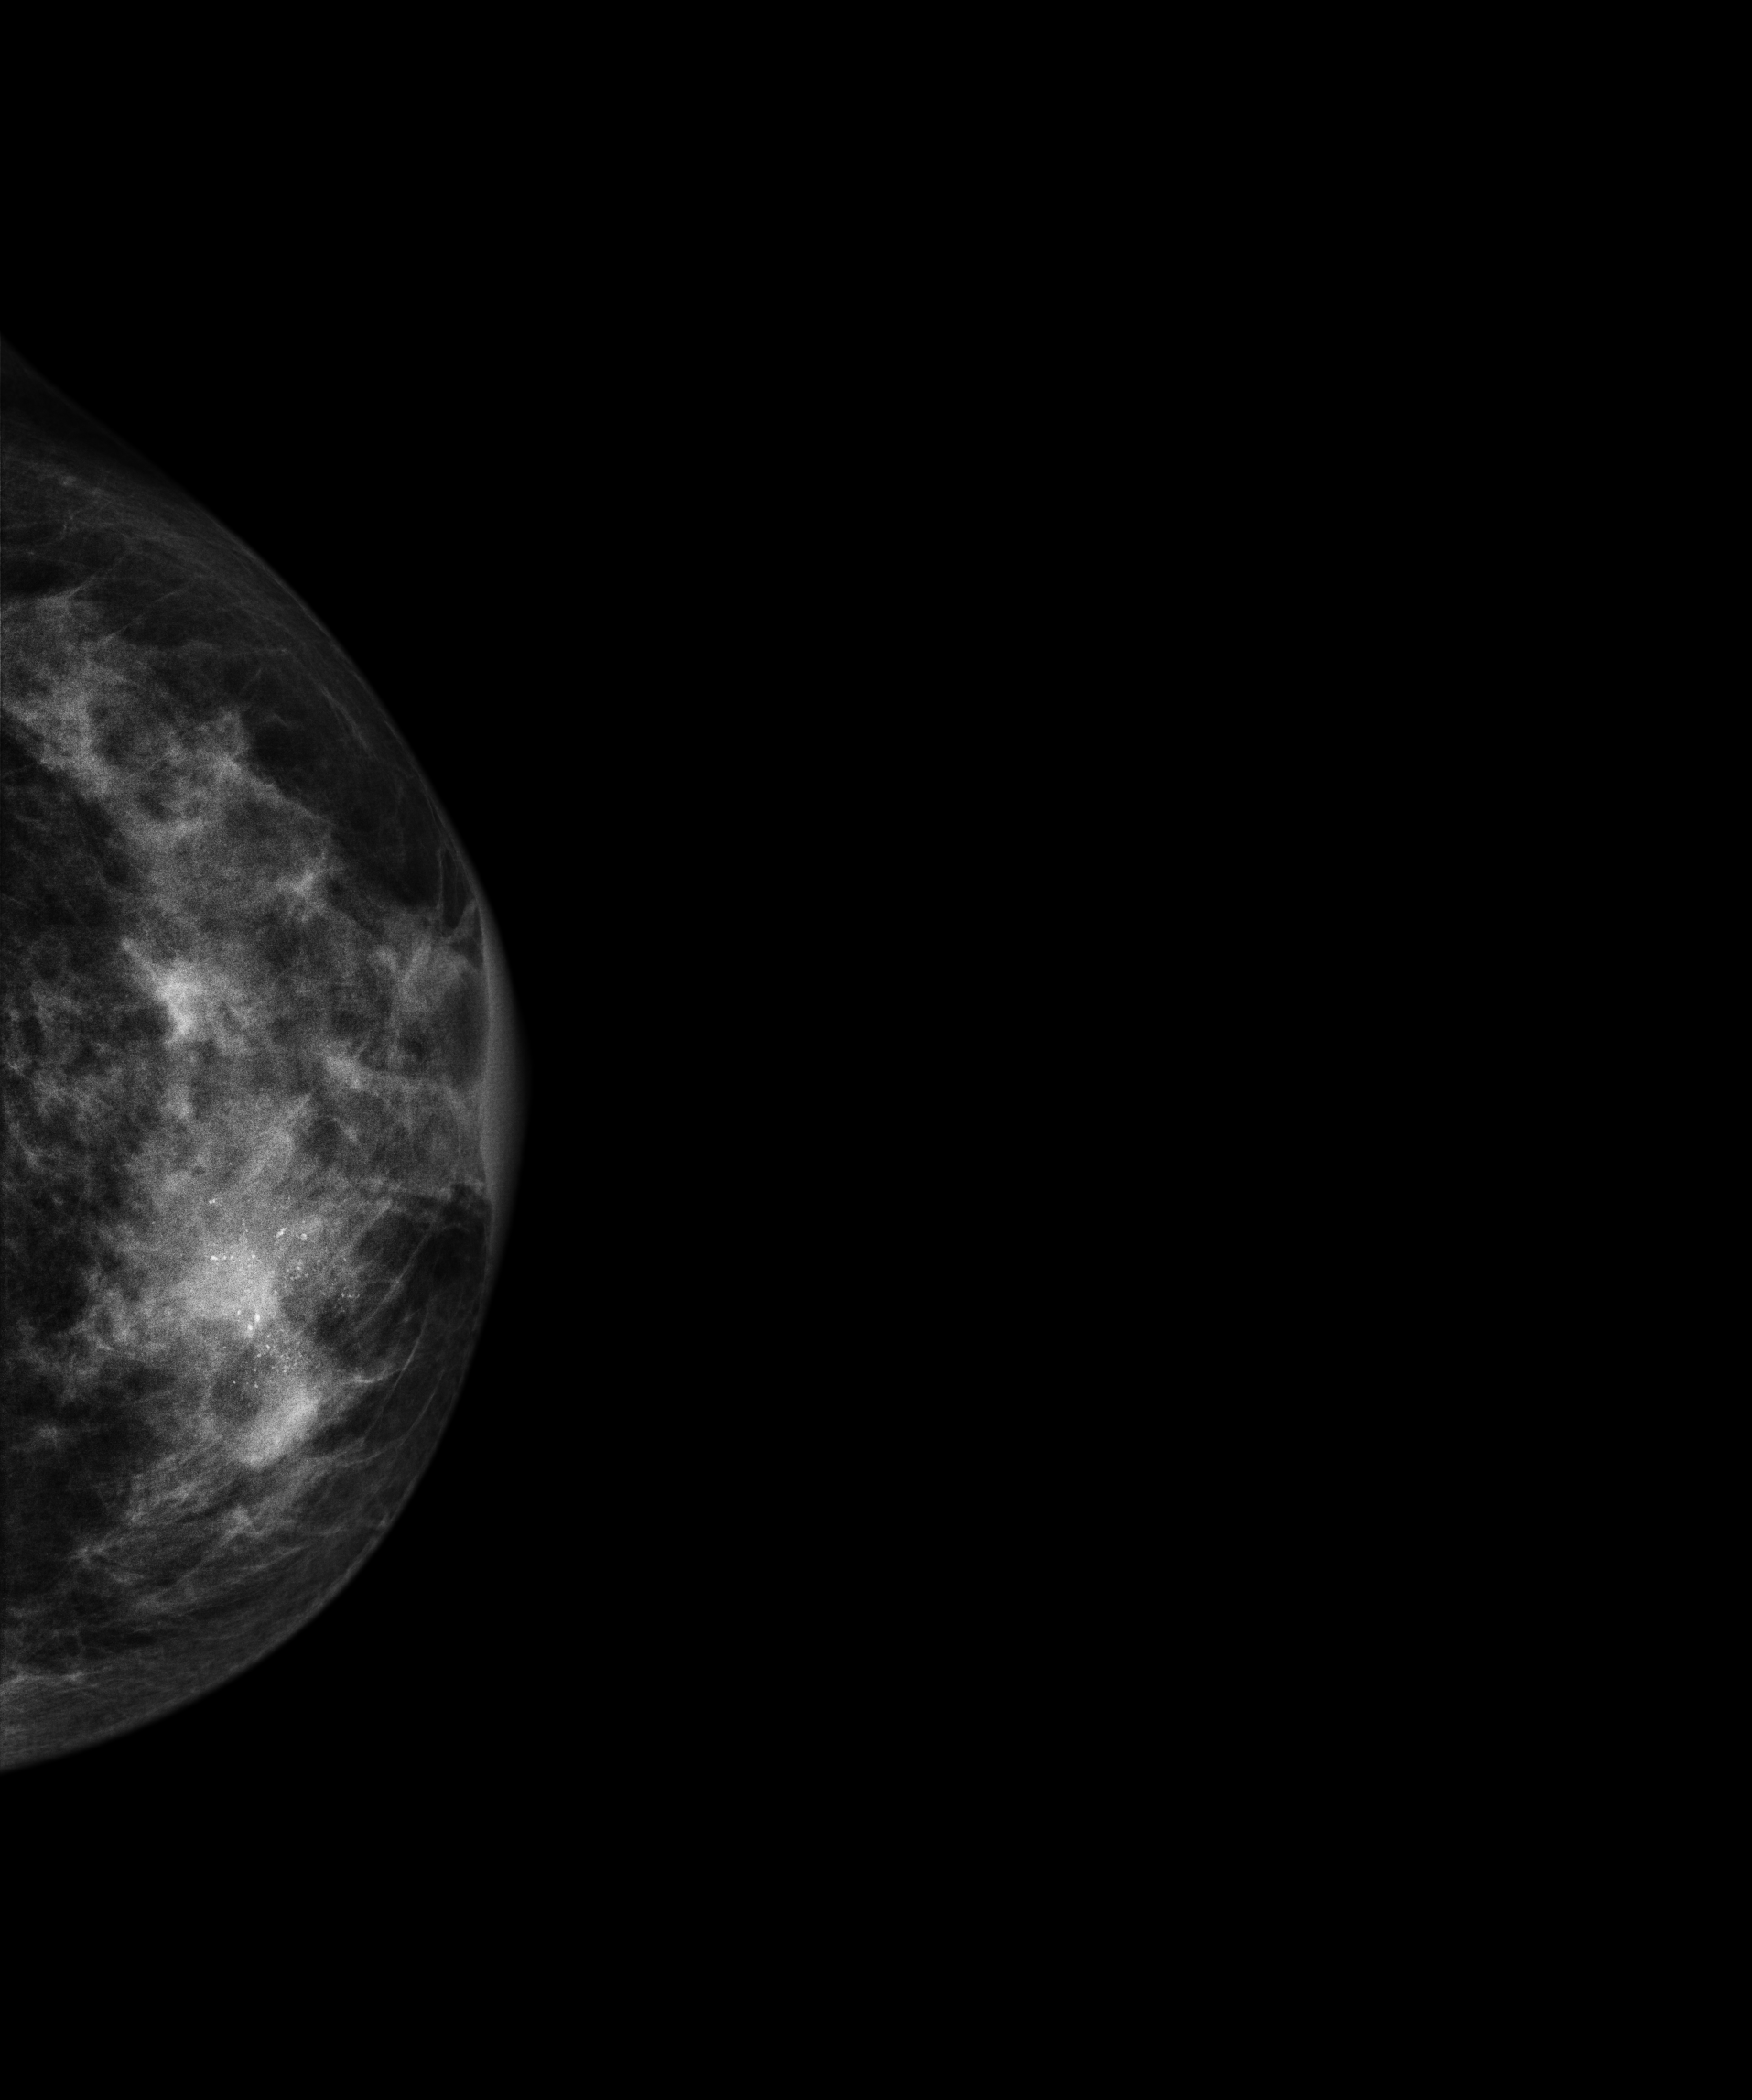
Digital mammography. Left breast, cranio-caudal projection. 54-year-old patient.
This breast has a mass and calcifications, biopsy-confirmed malignant.